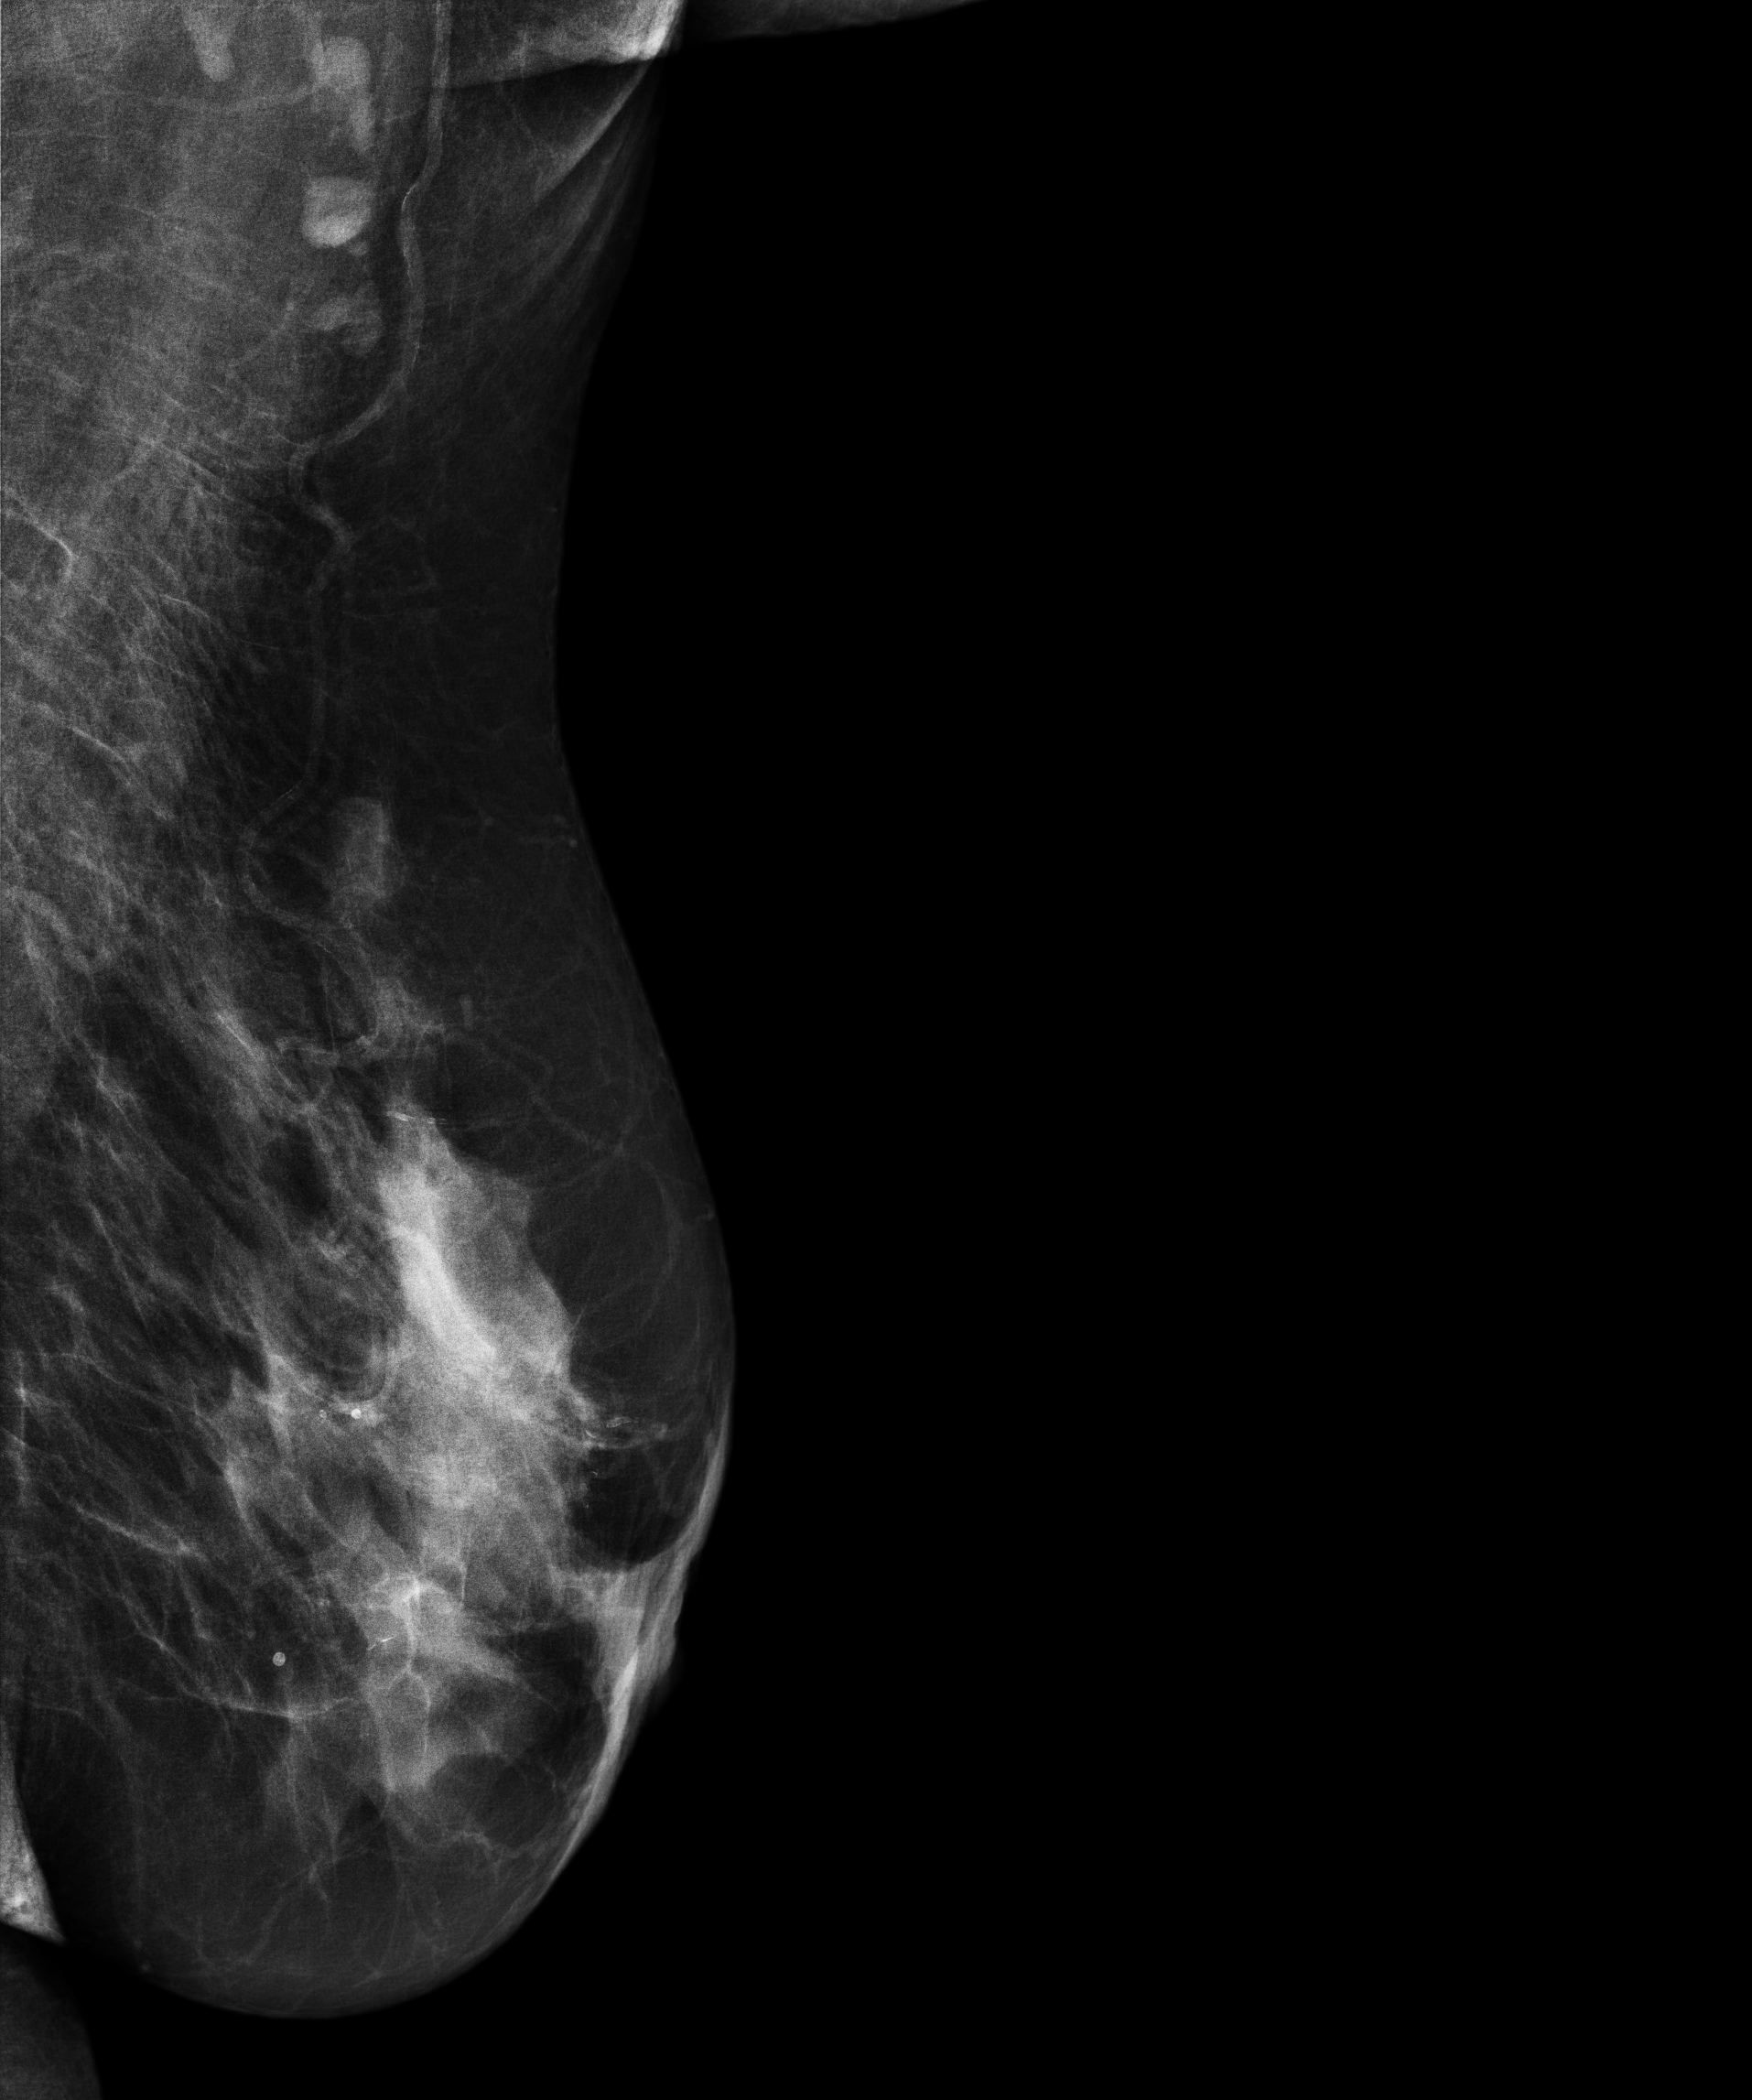
MLO mammogram of the left breast. 61-year-old patient.
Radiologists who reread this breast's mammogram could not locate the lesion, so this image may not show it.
This breast has a mass and calcifications, pathology-confirmed benign.